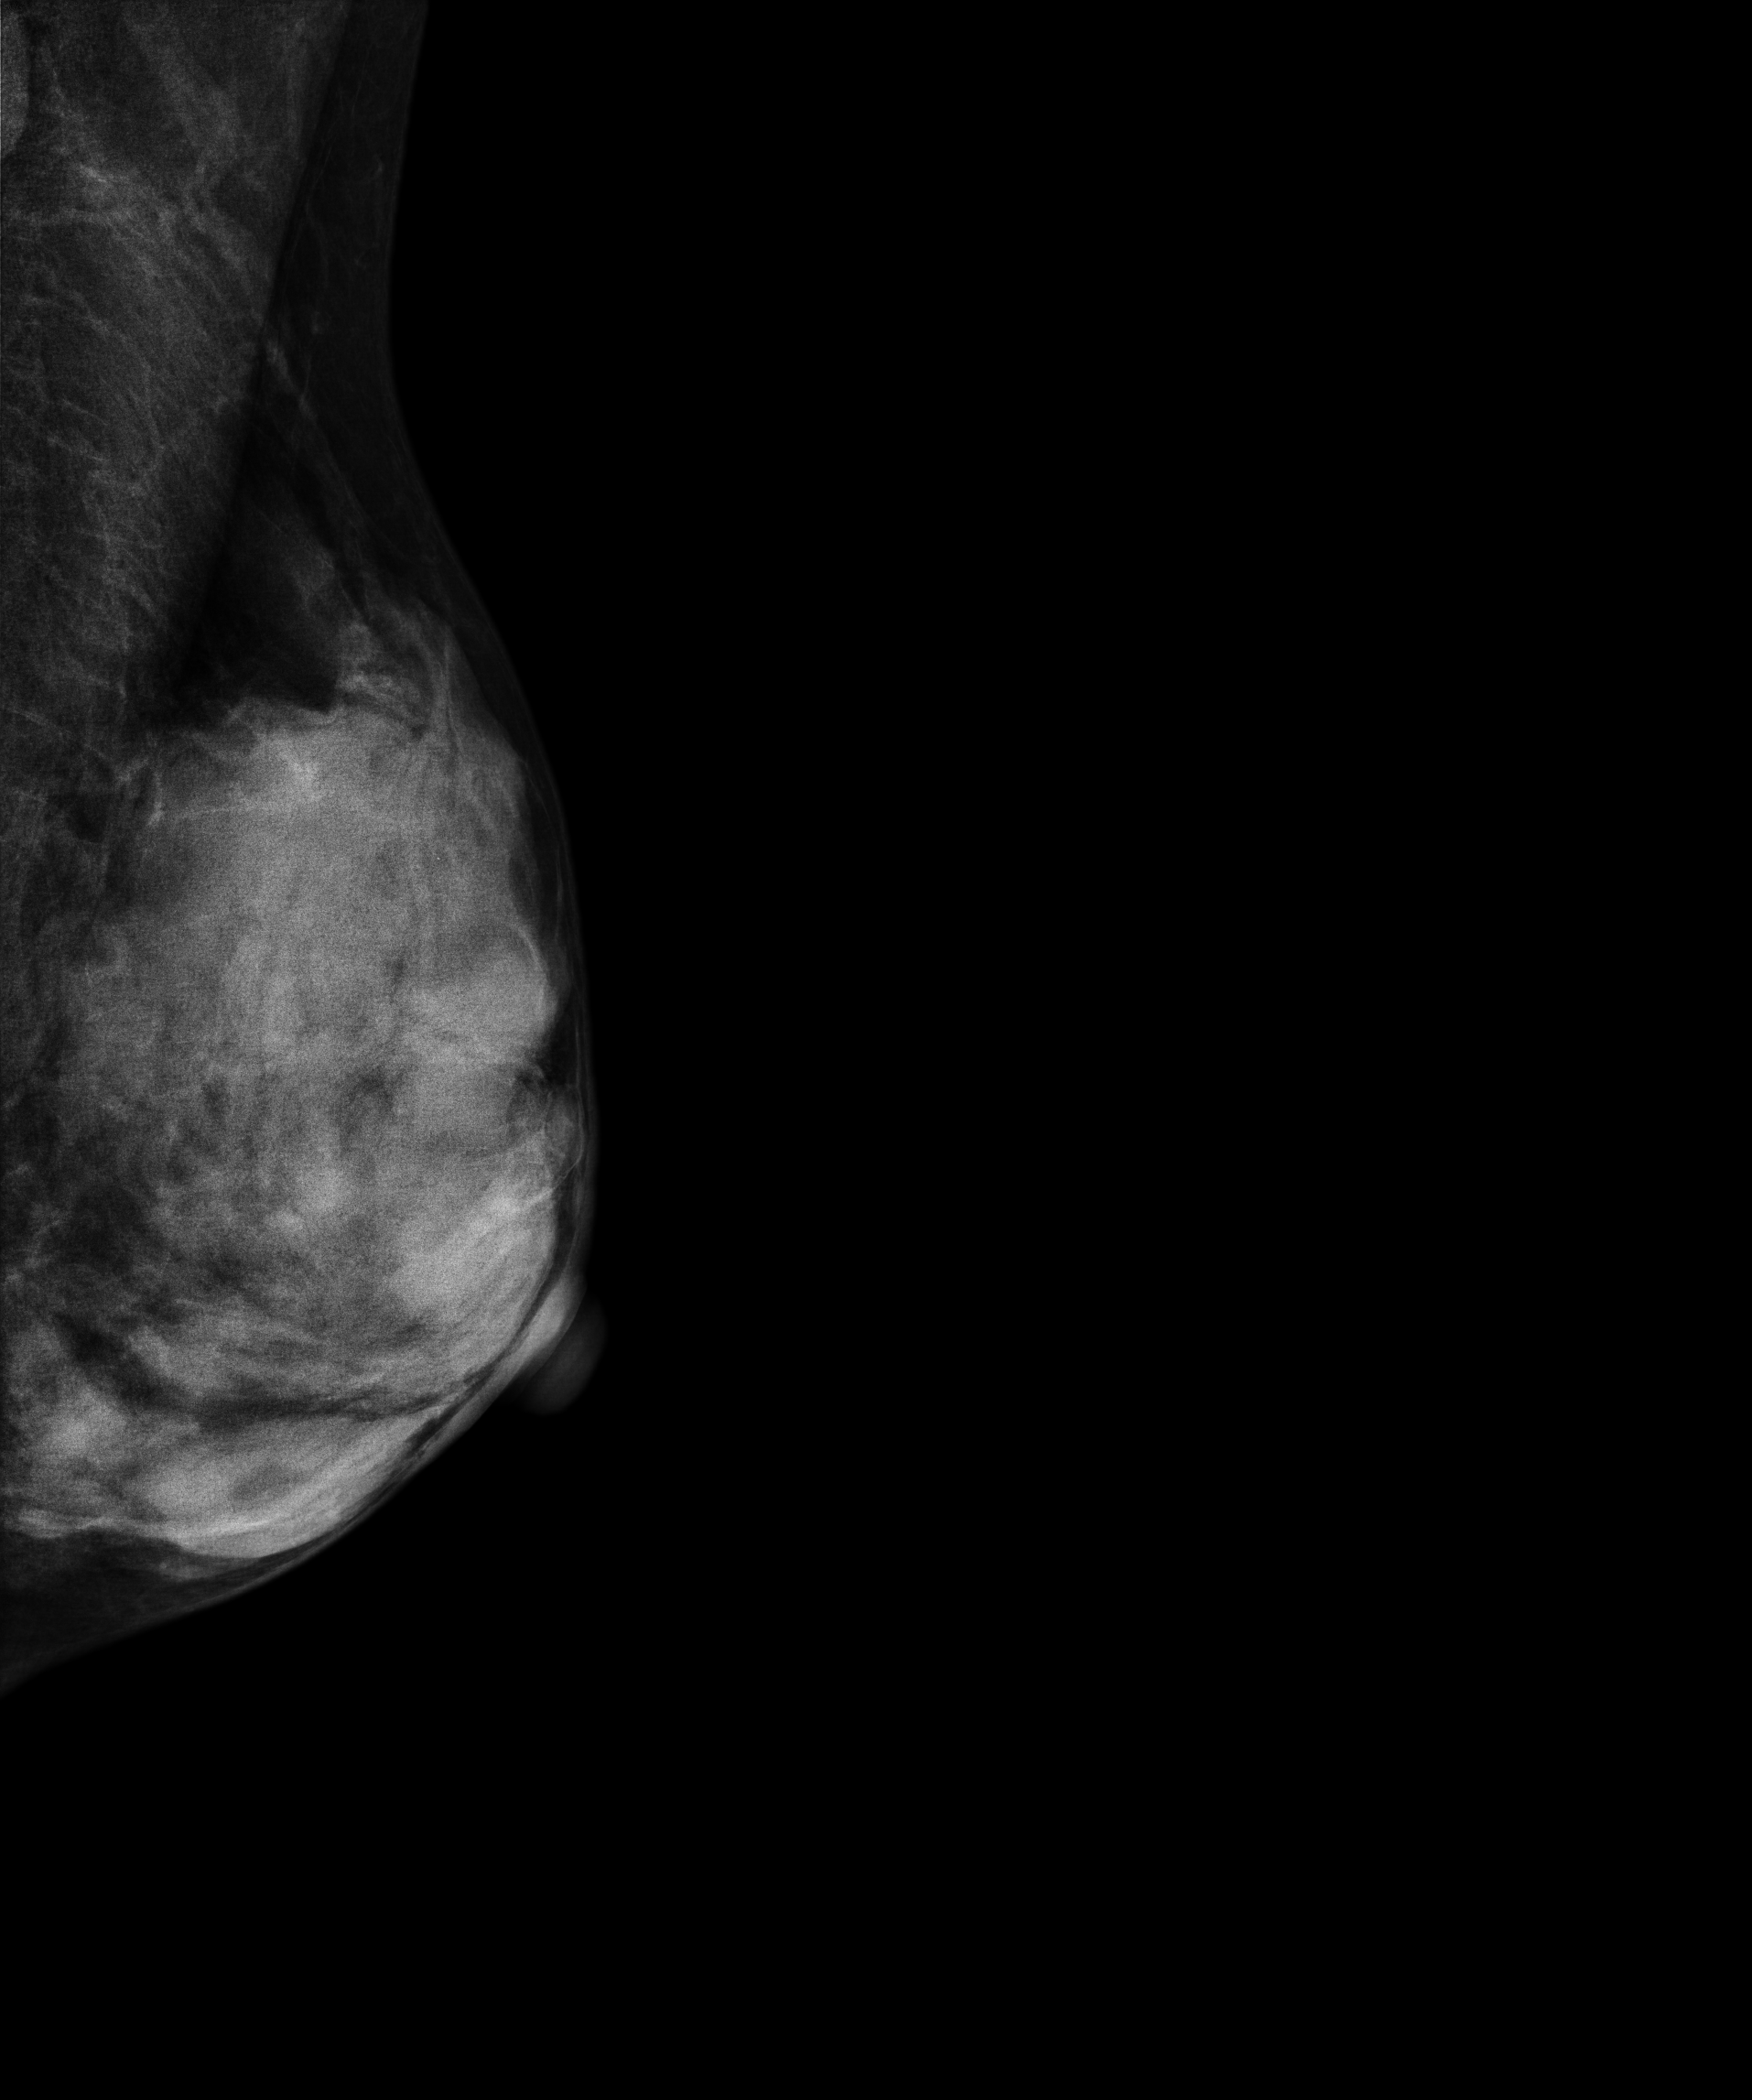
MLO mammogram of the left breast. Patient age 50.
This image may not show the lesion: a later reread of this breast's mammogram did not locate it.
This breast has a mass, histologically confirmed malignant. Molecular subtype: luminal B.